Right-breast mammogram, MLO. Patient age 51.
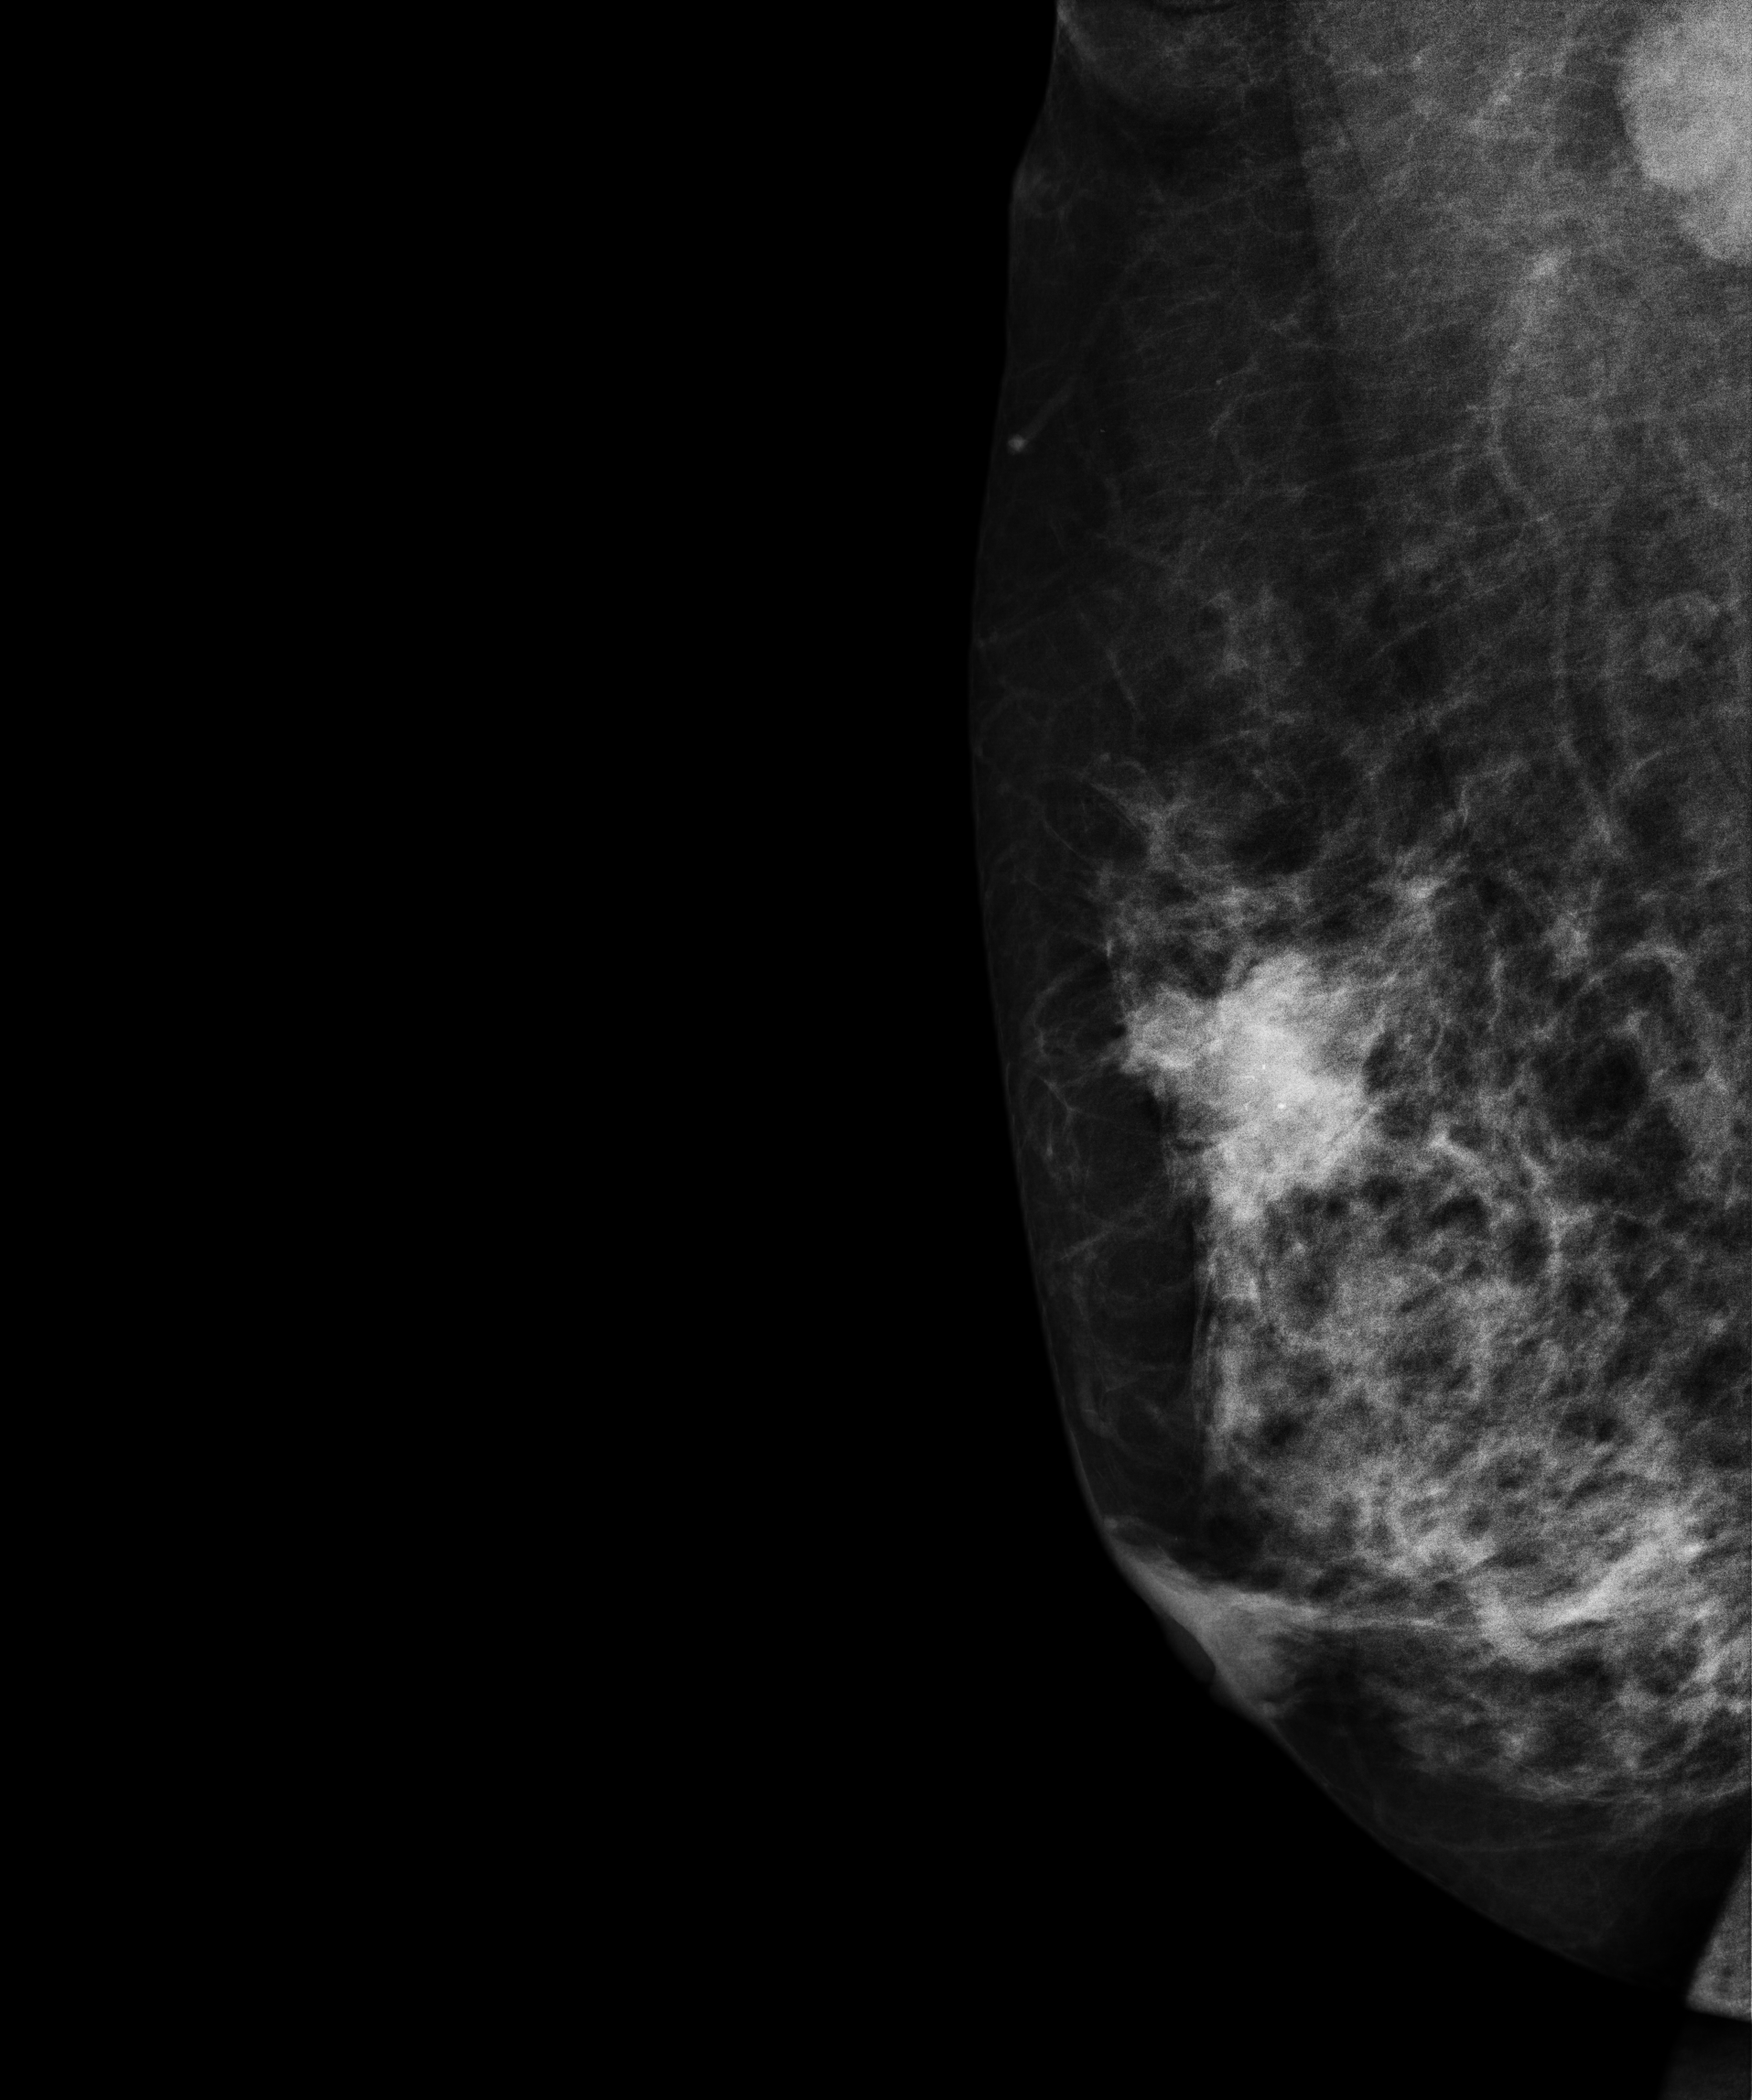
This breast has a mass and calcifications, histologically confirmed malignant.